Mammogram, right breast, MLO view. Patient age 74.
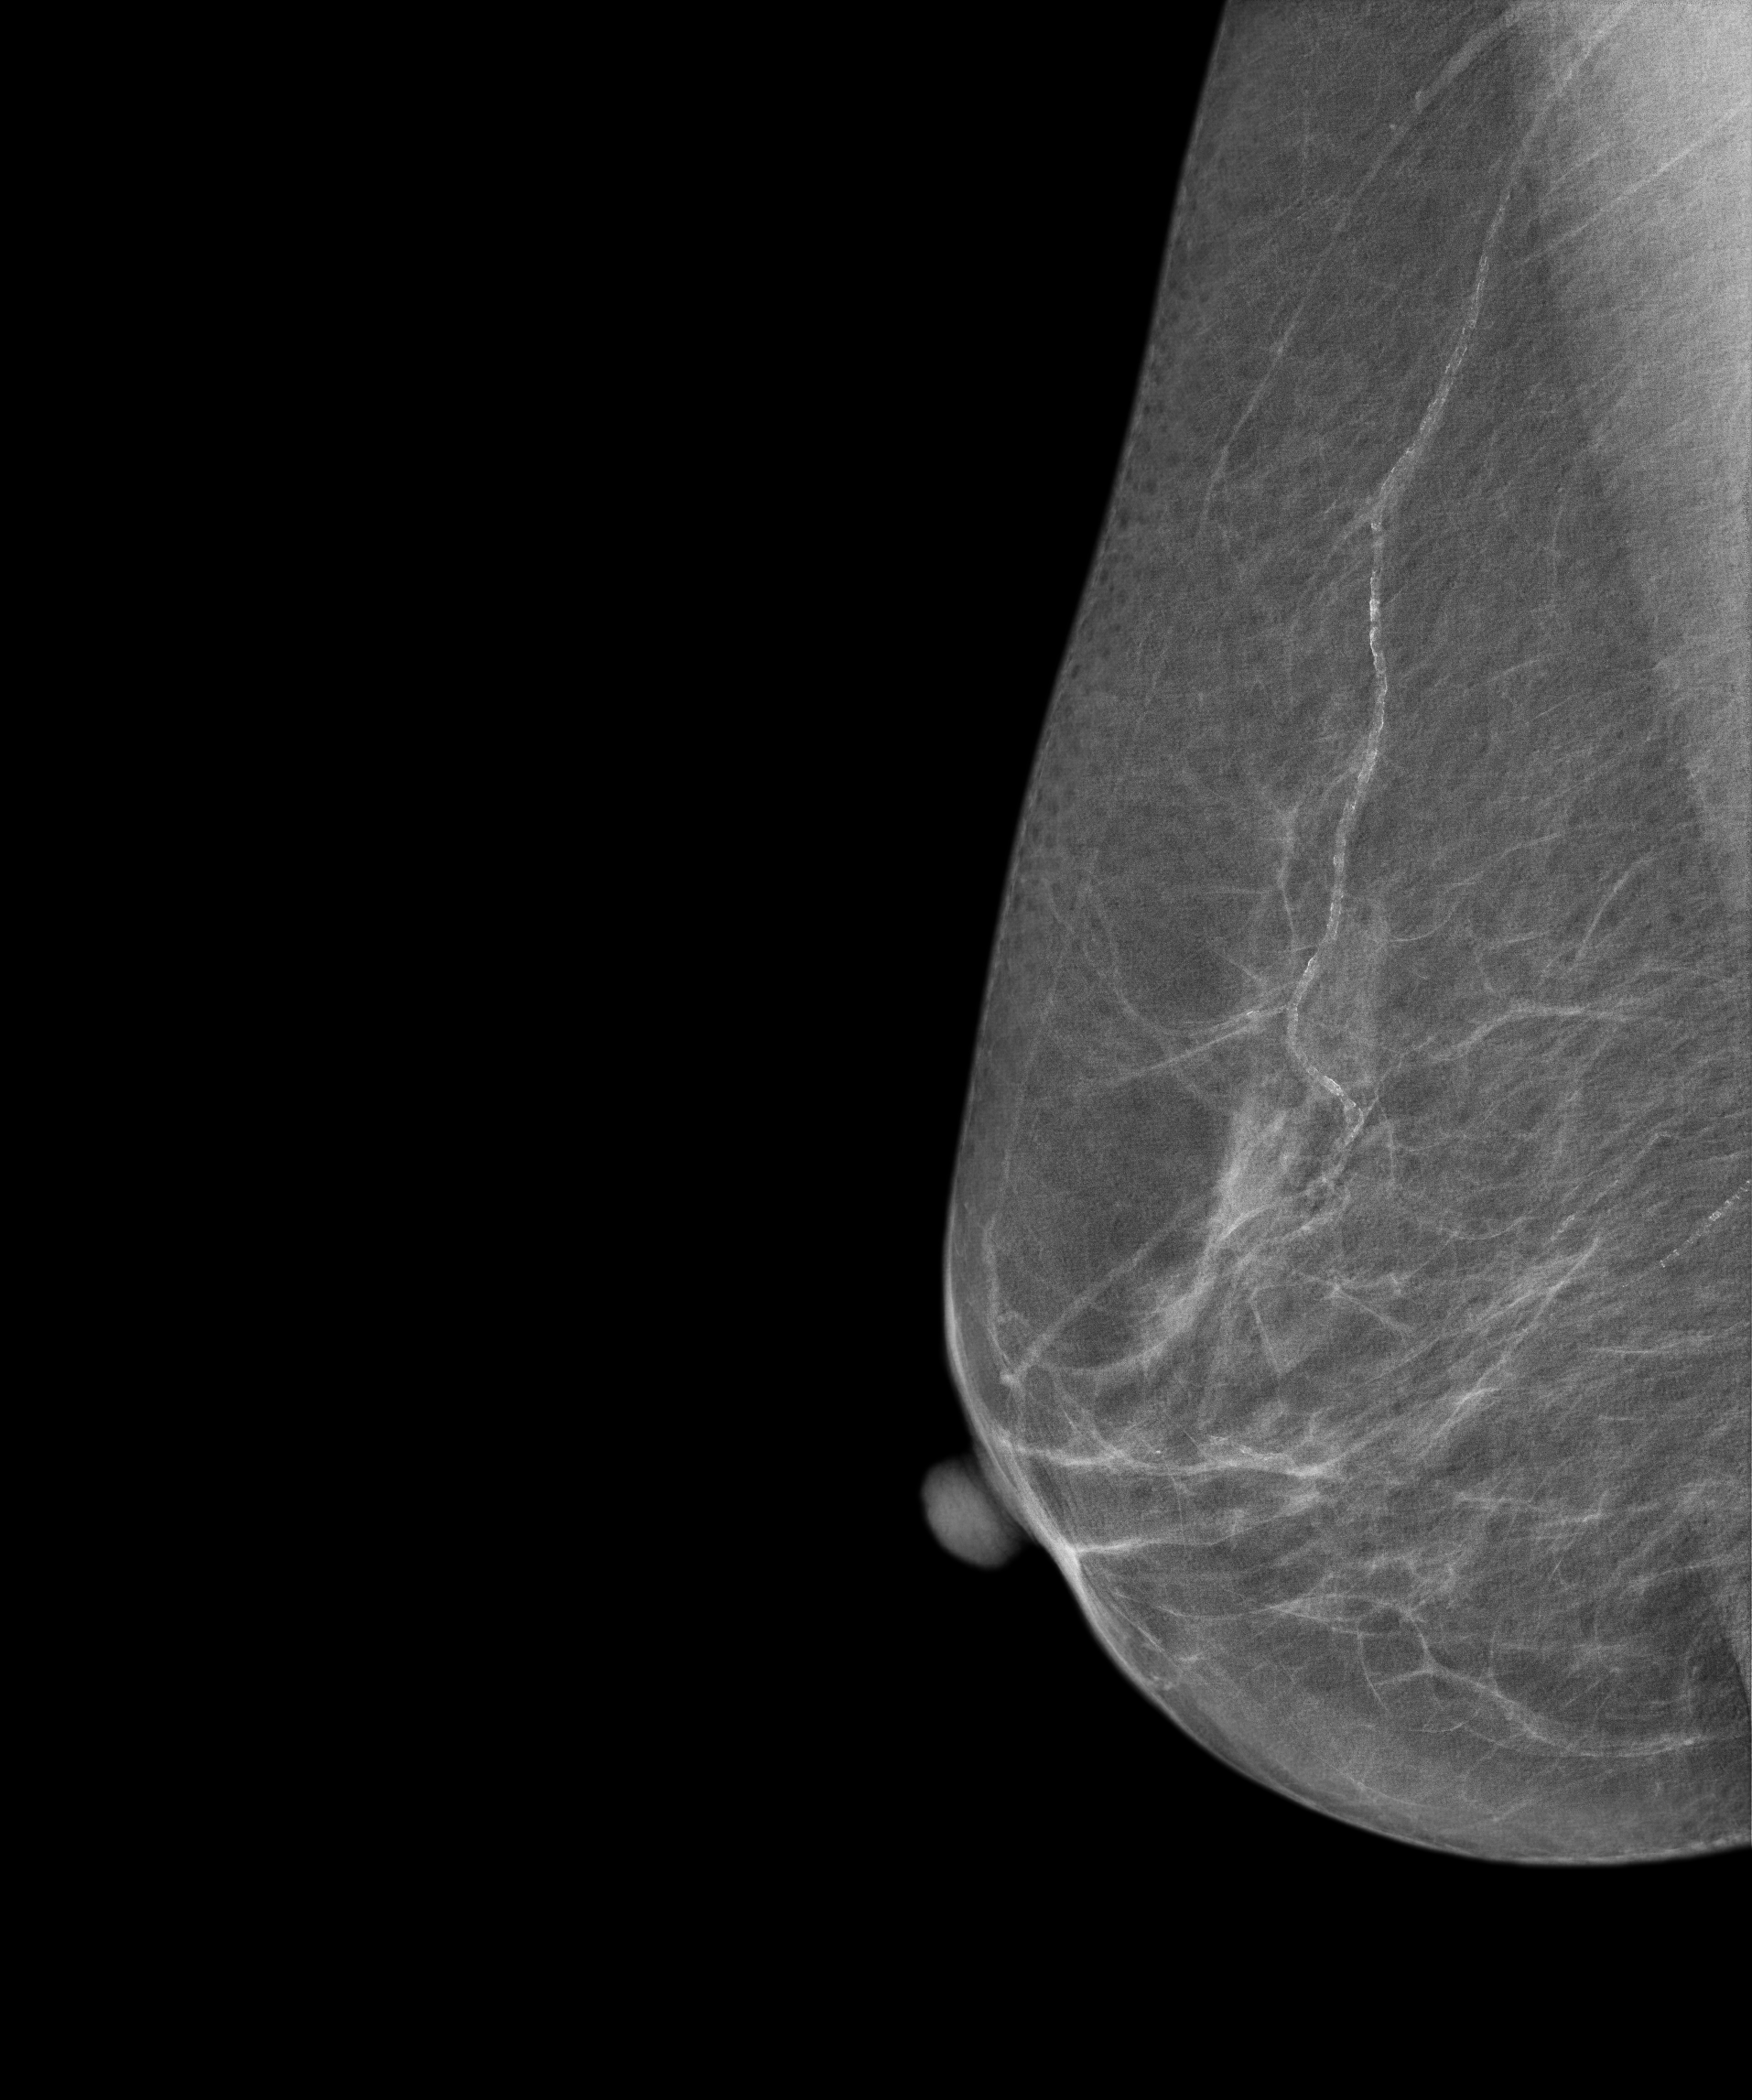
Contralateral breast — no documented abnormality on this side.